Right-breast mammogram, MLO. Patient age 49.
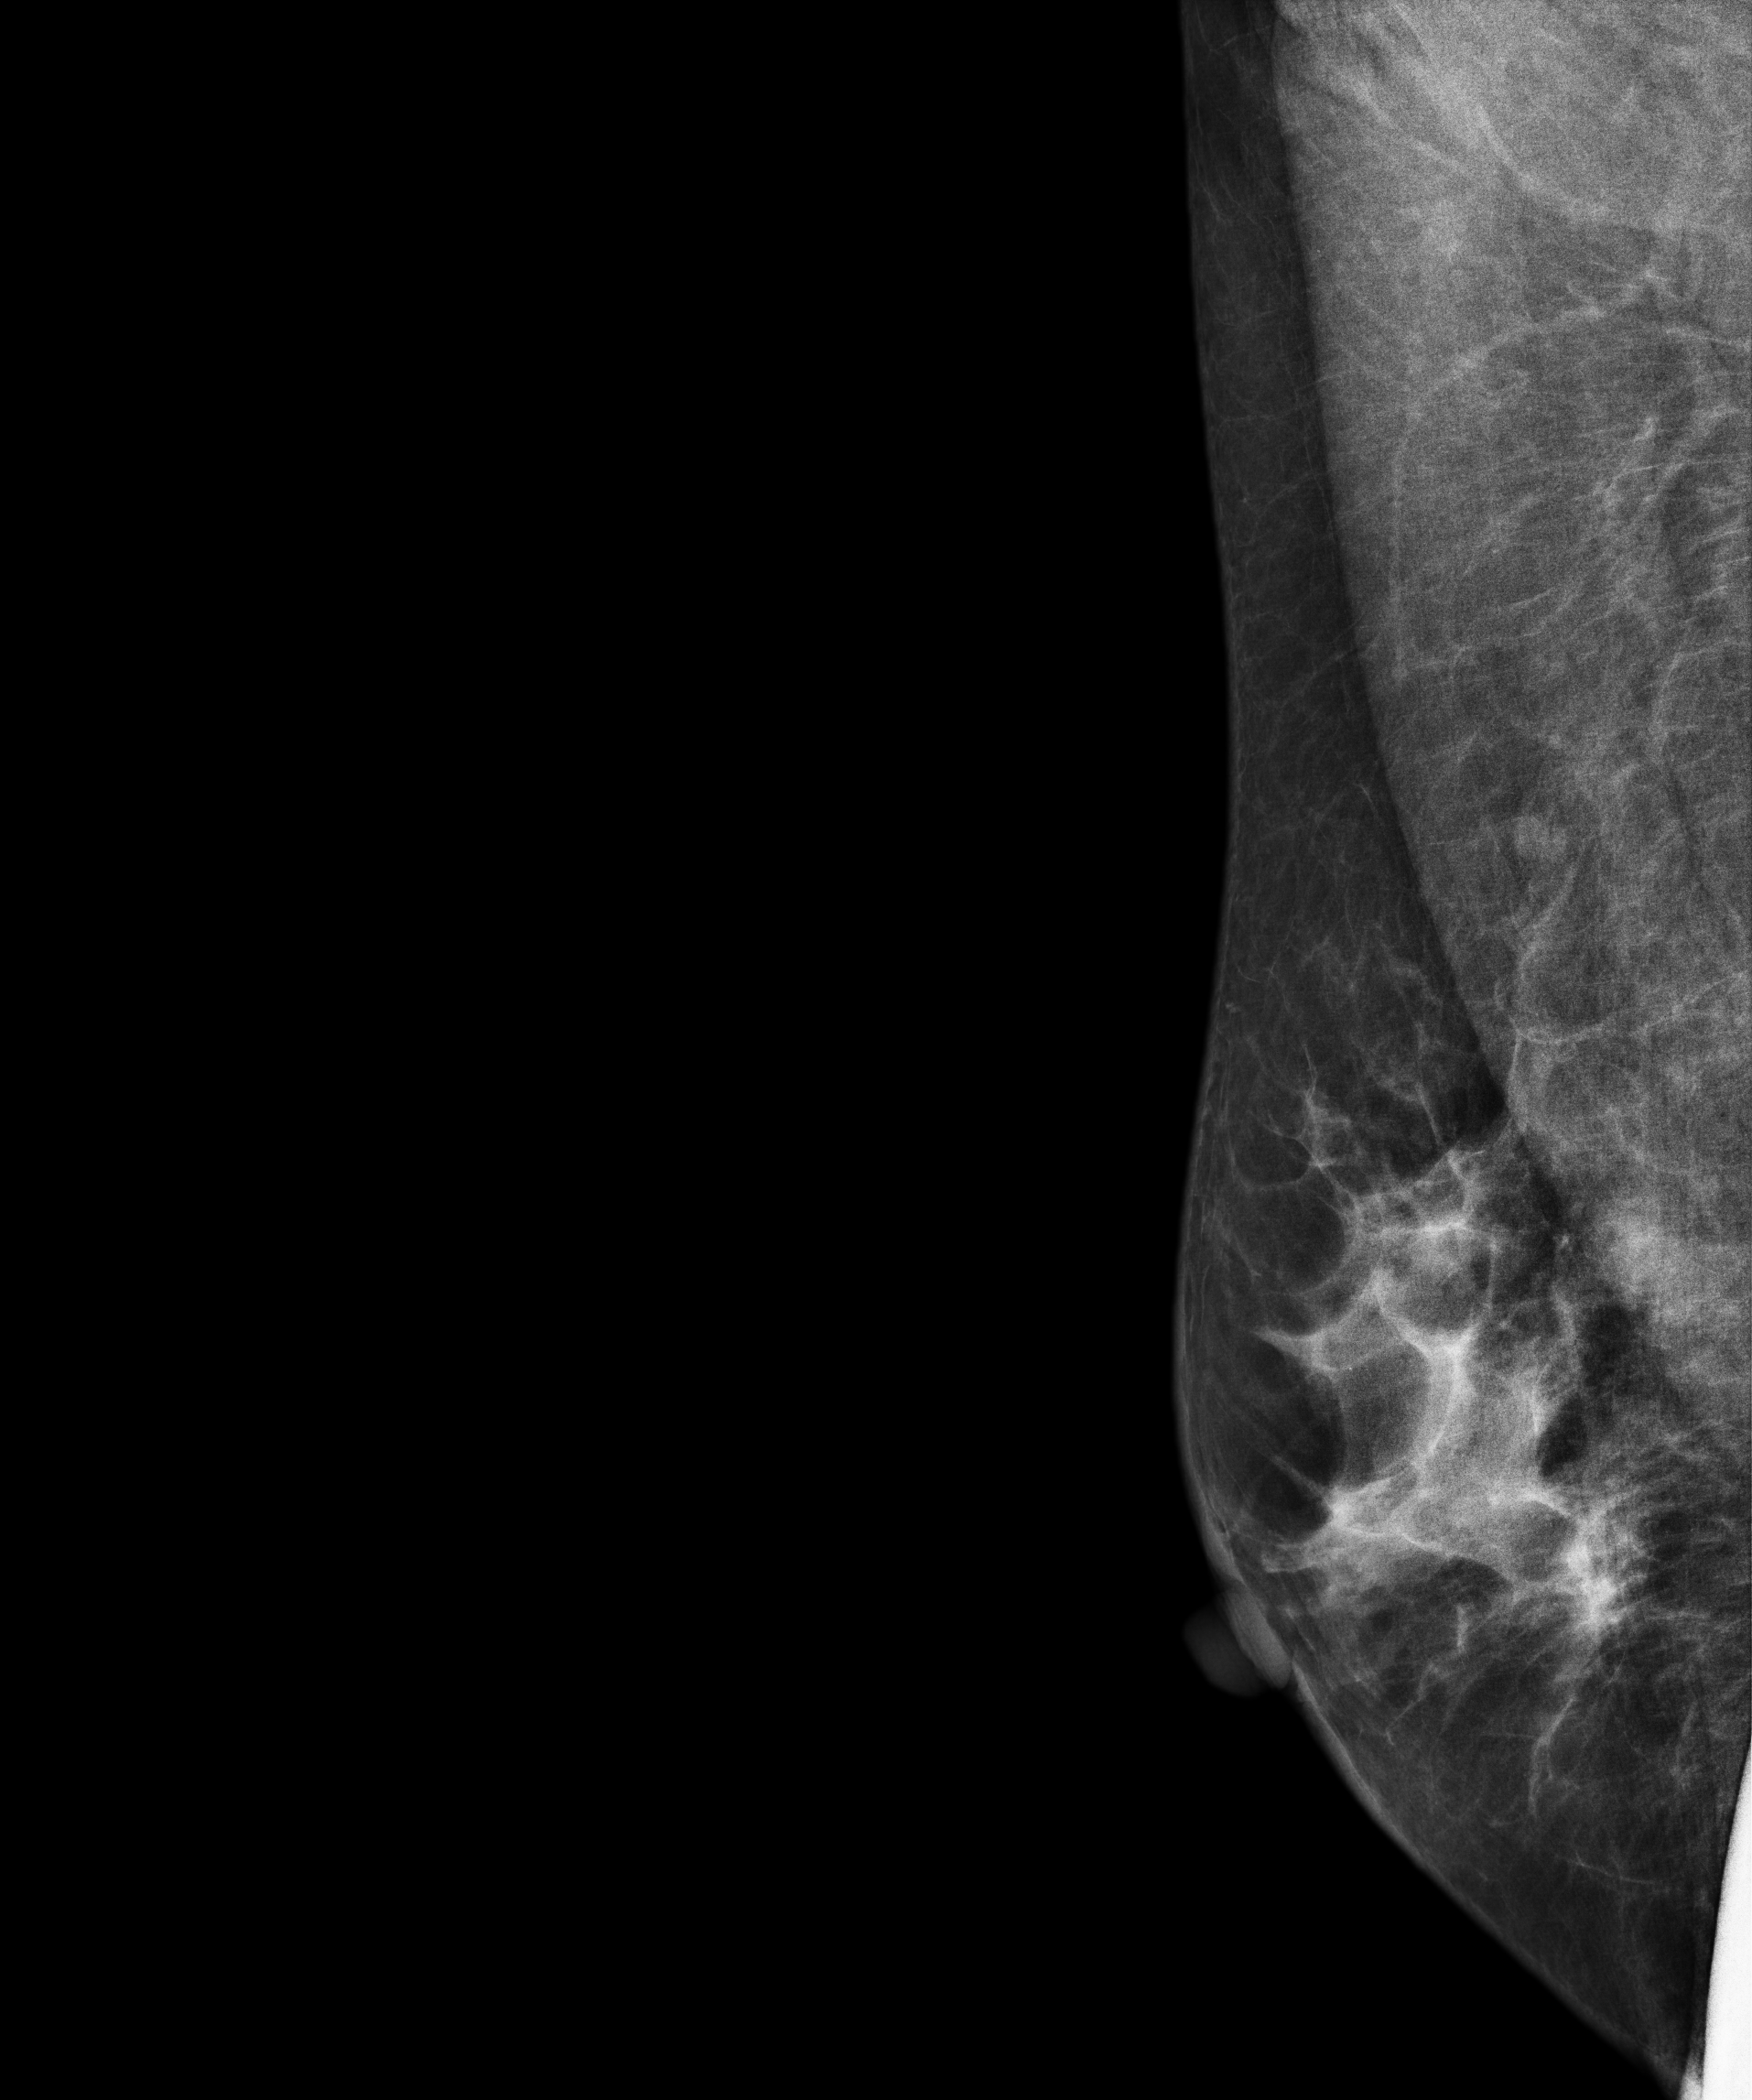
Contralateral breast — no documented abnormality on this side.